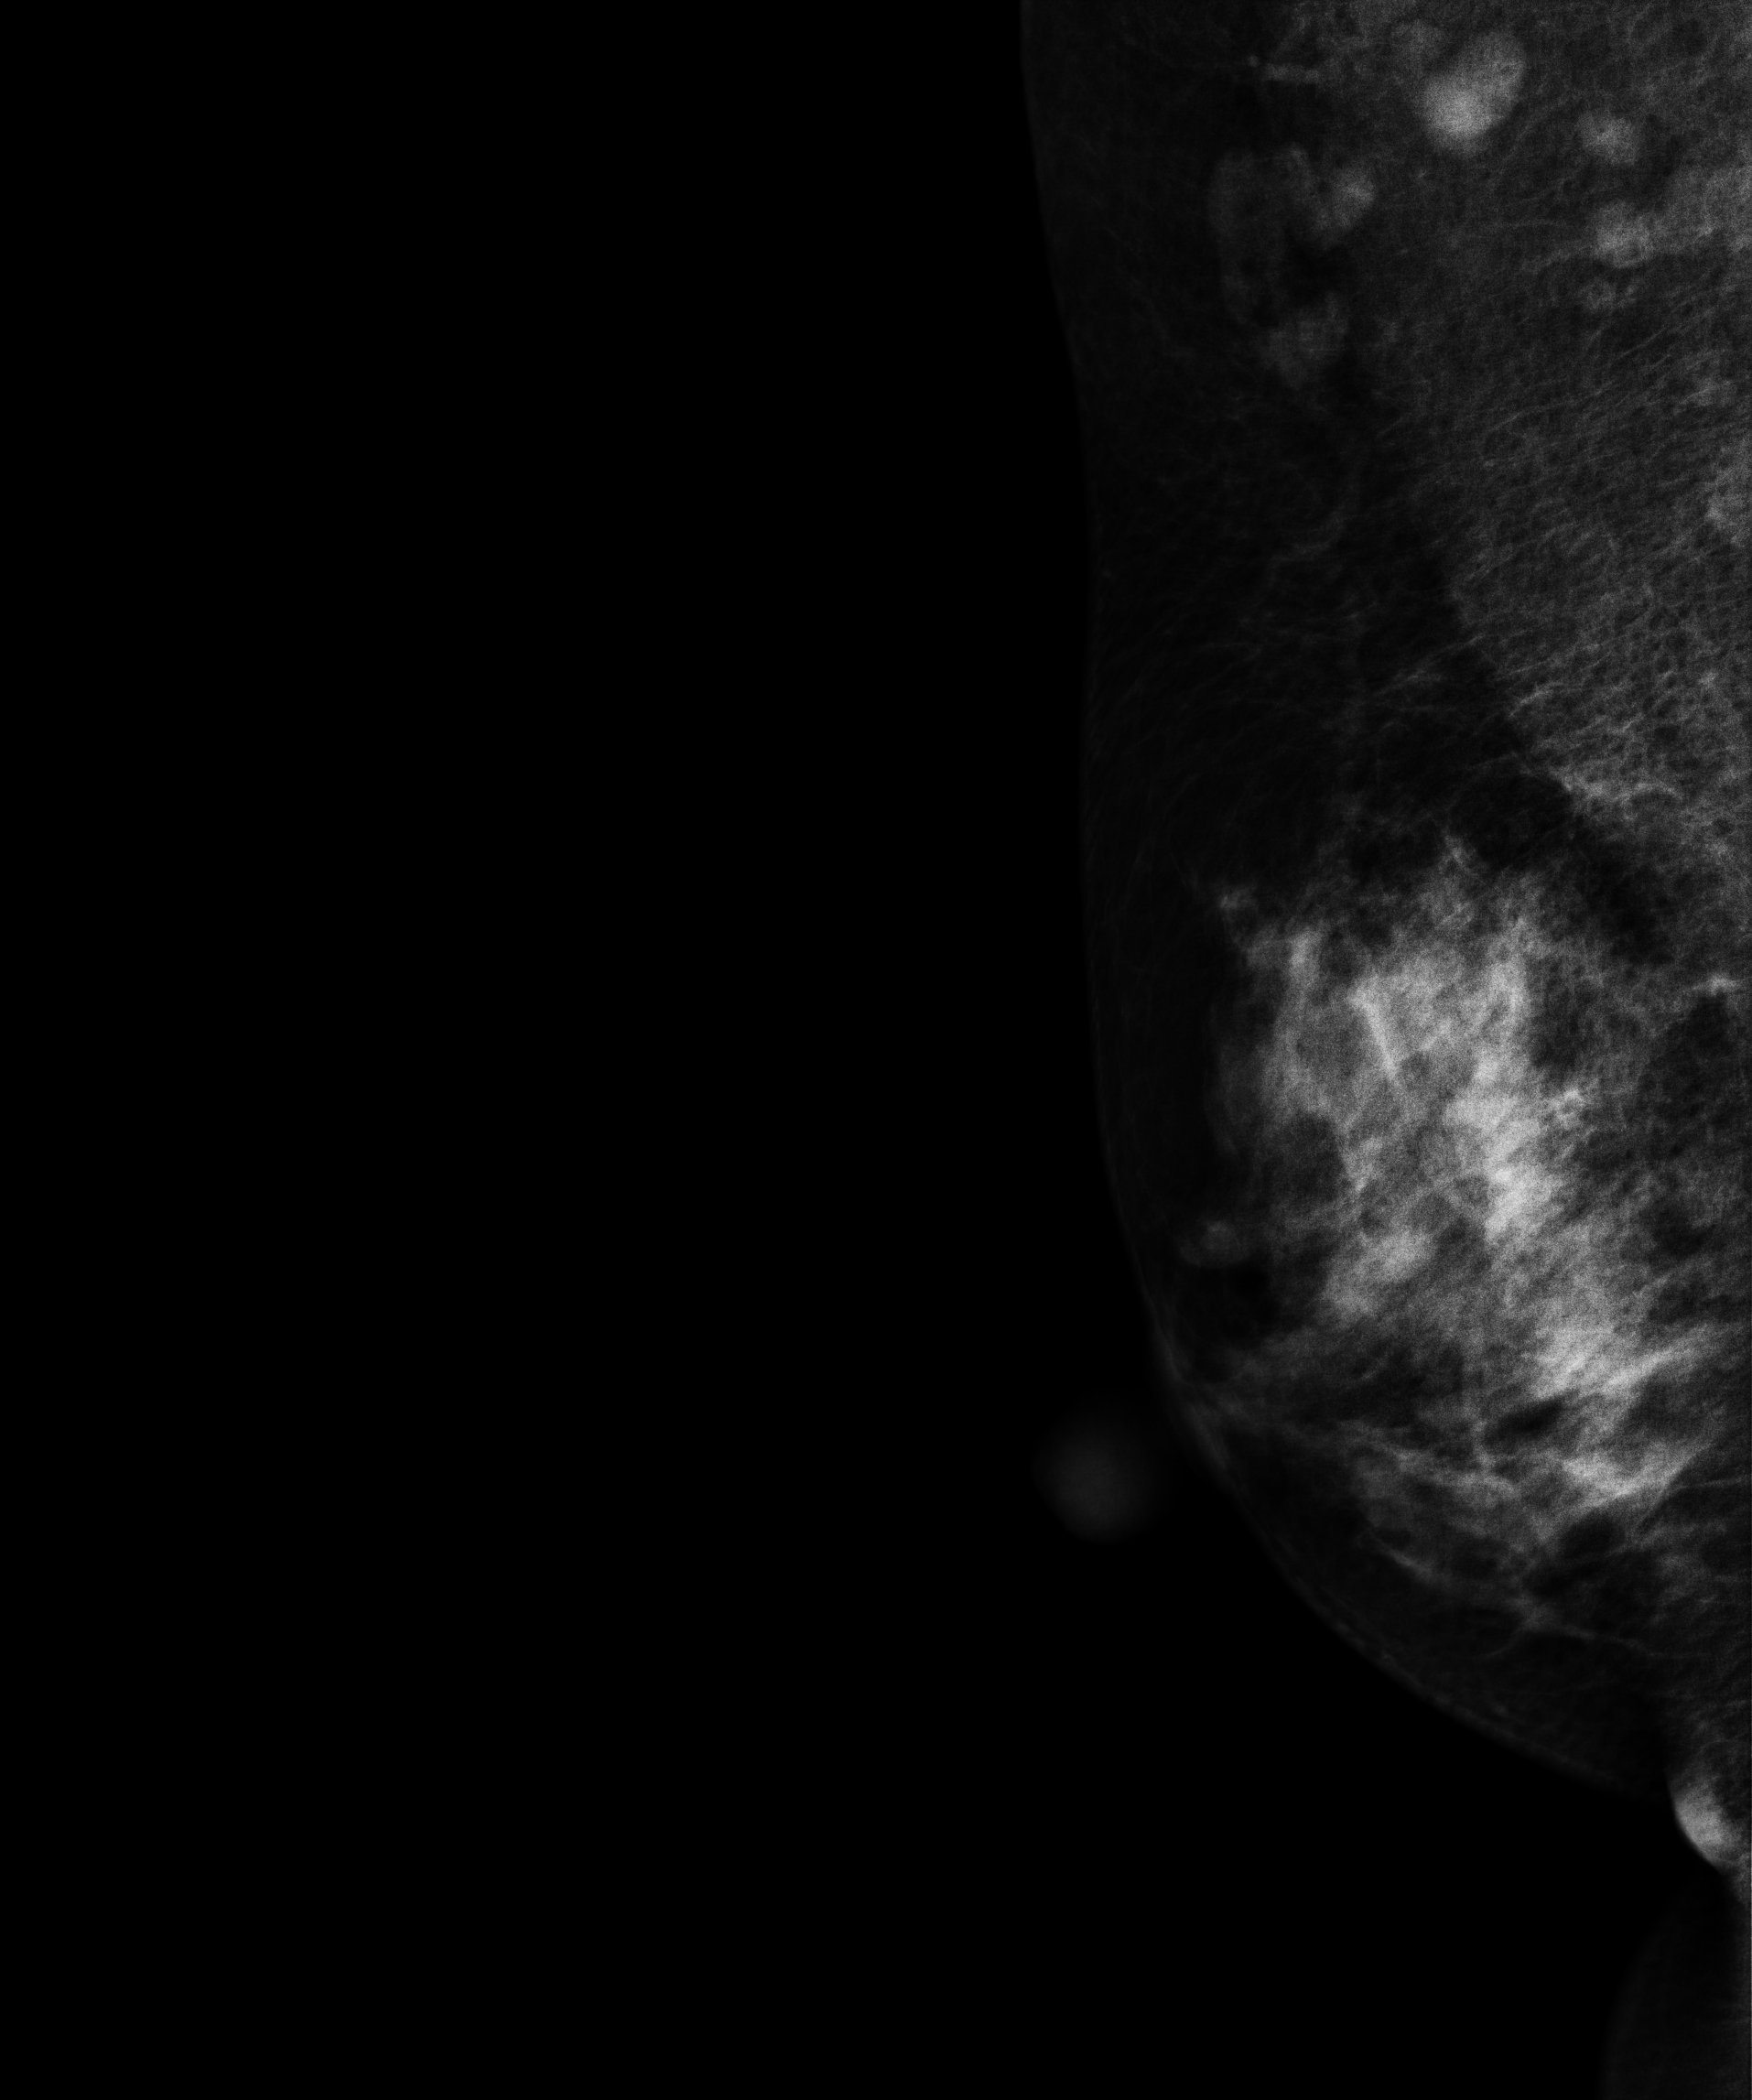
Medio-lateral oblique mammogram of the right breast. 46-year-old patient.
Contralateral breast — no documented abnormality on this side.